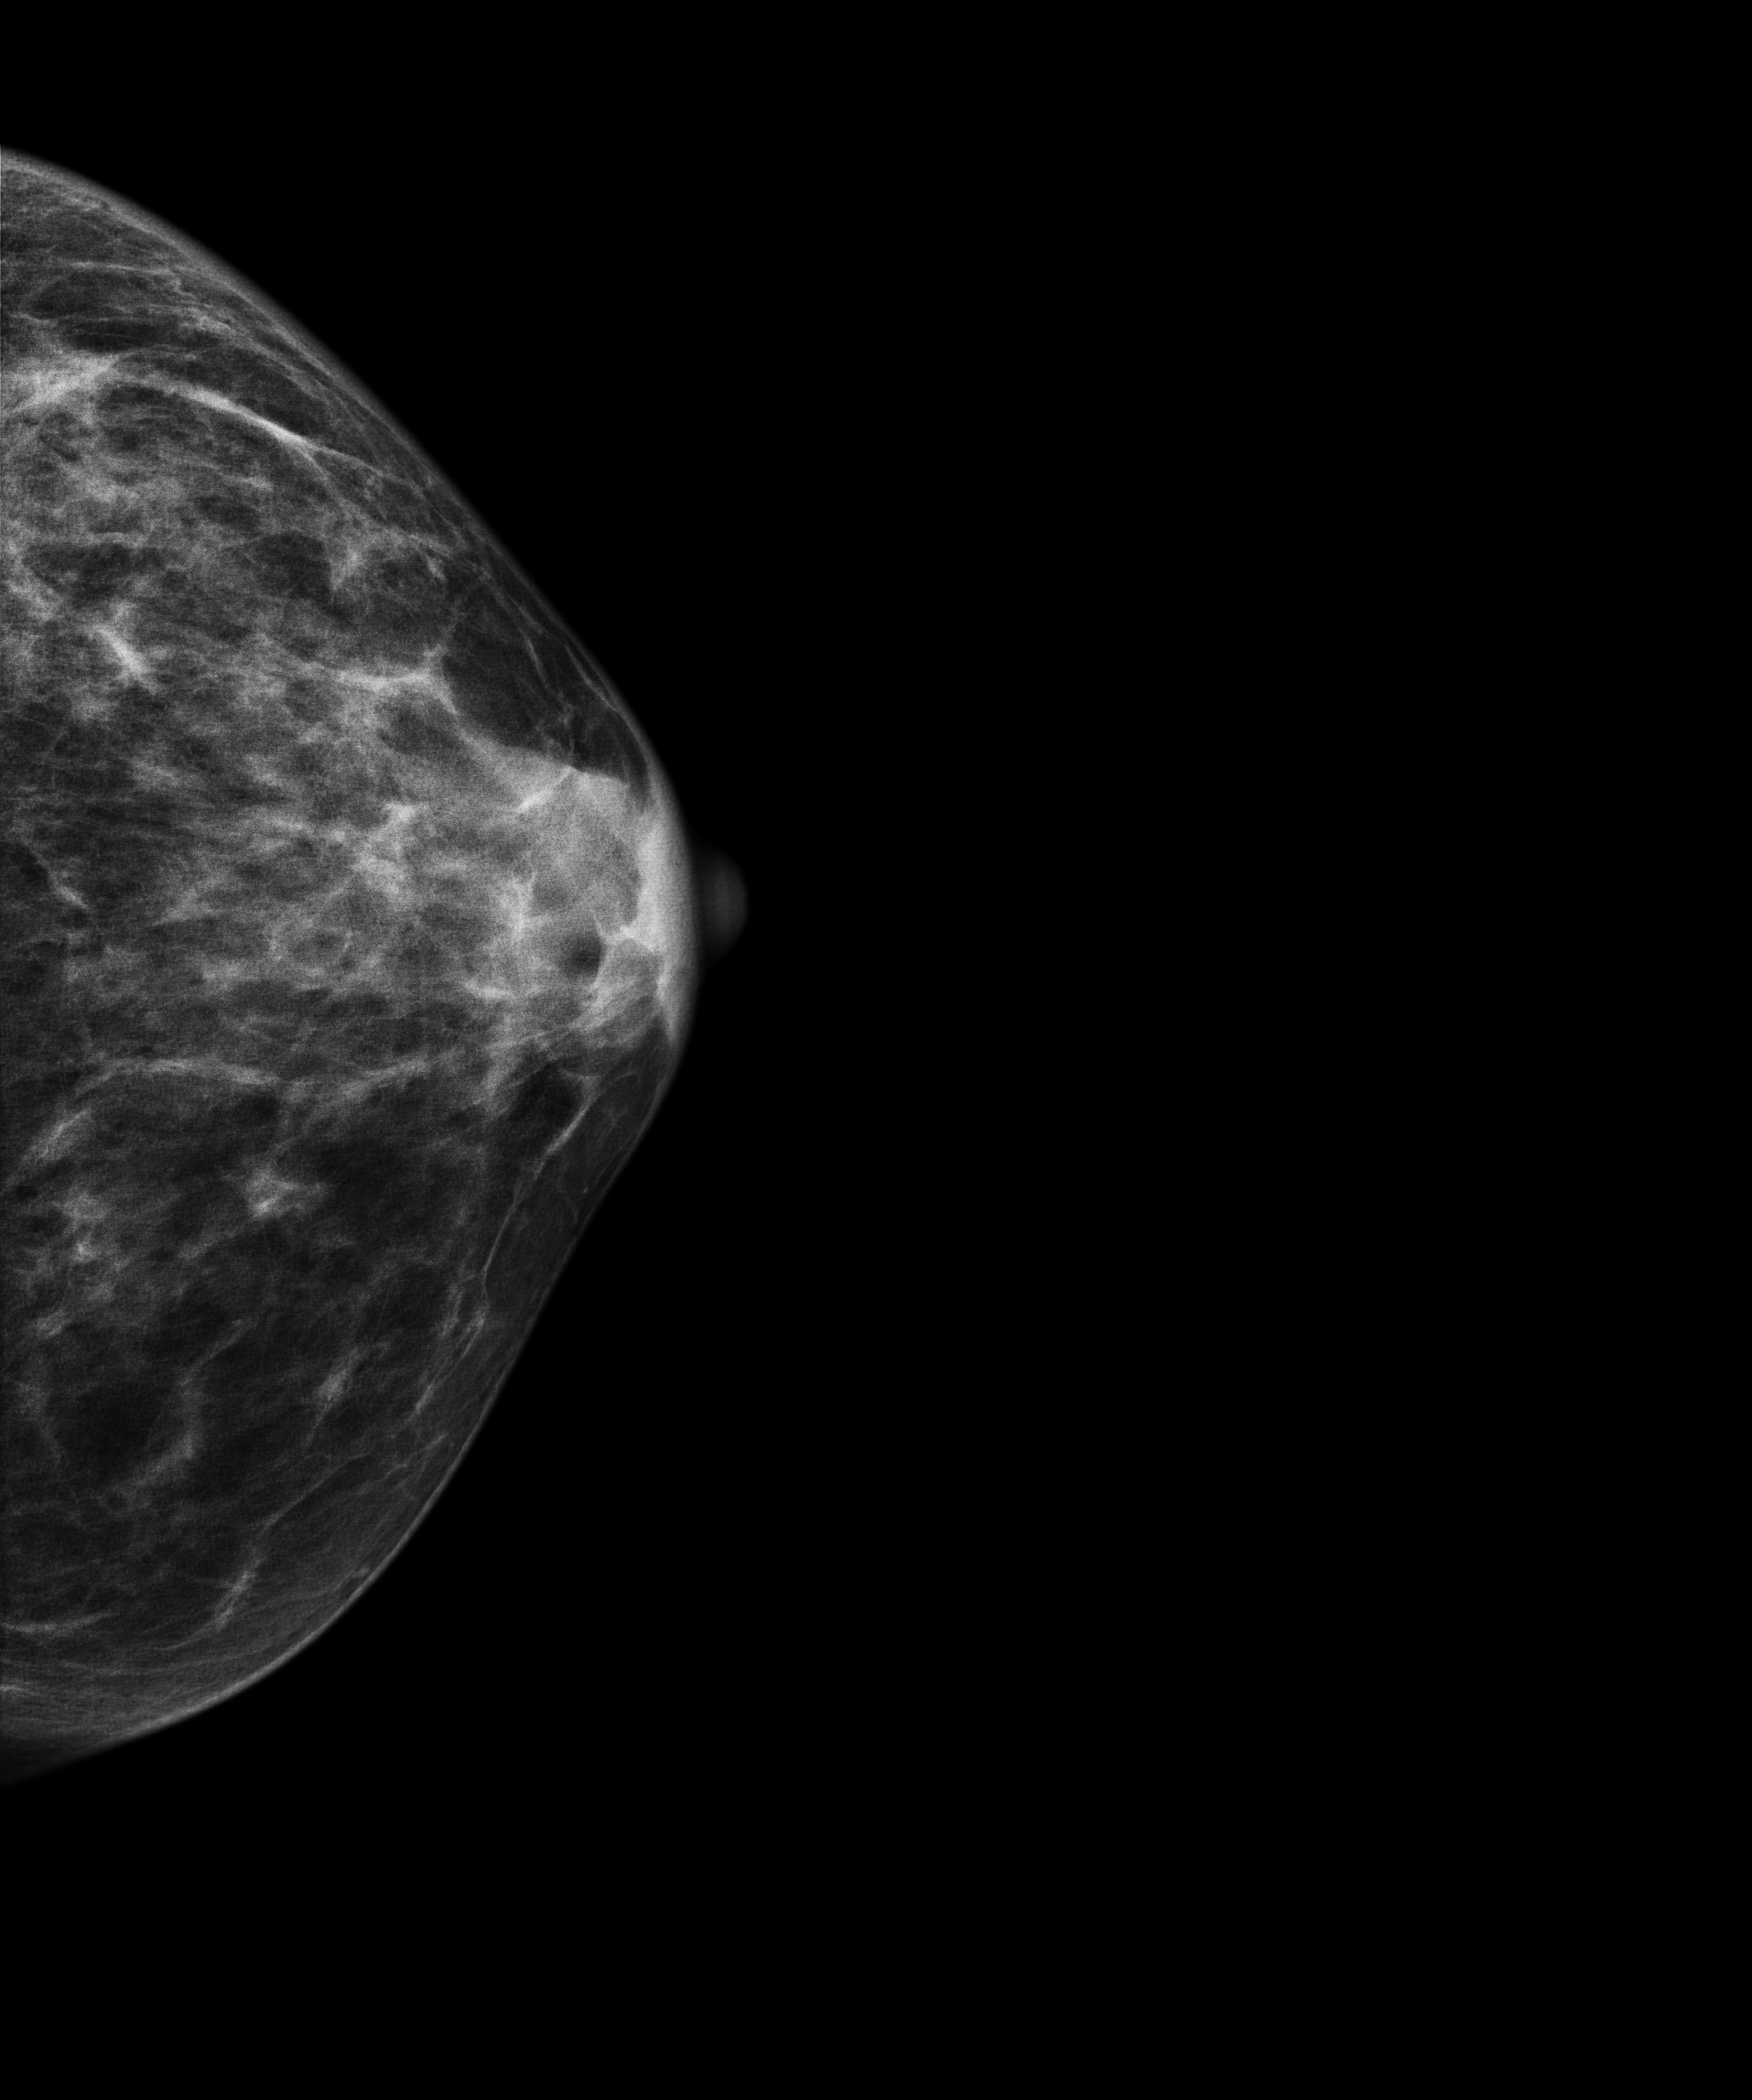
Digital mammography. Left breast, cranio-caudal projection. 59-year-old patient.
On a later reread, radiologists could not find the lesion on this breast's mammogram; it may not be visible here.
This breast has a mass, pathology-confirmed malignant. Molecular subtype: luminal B.